Mammogram, left breast, CC view. Patient age 57.
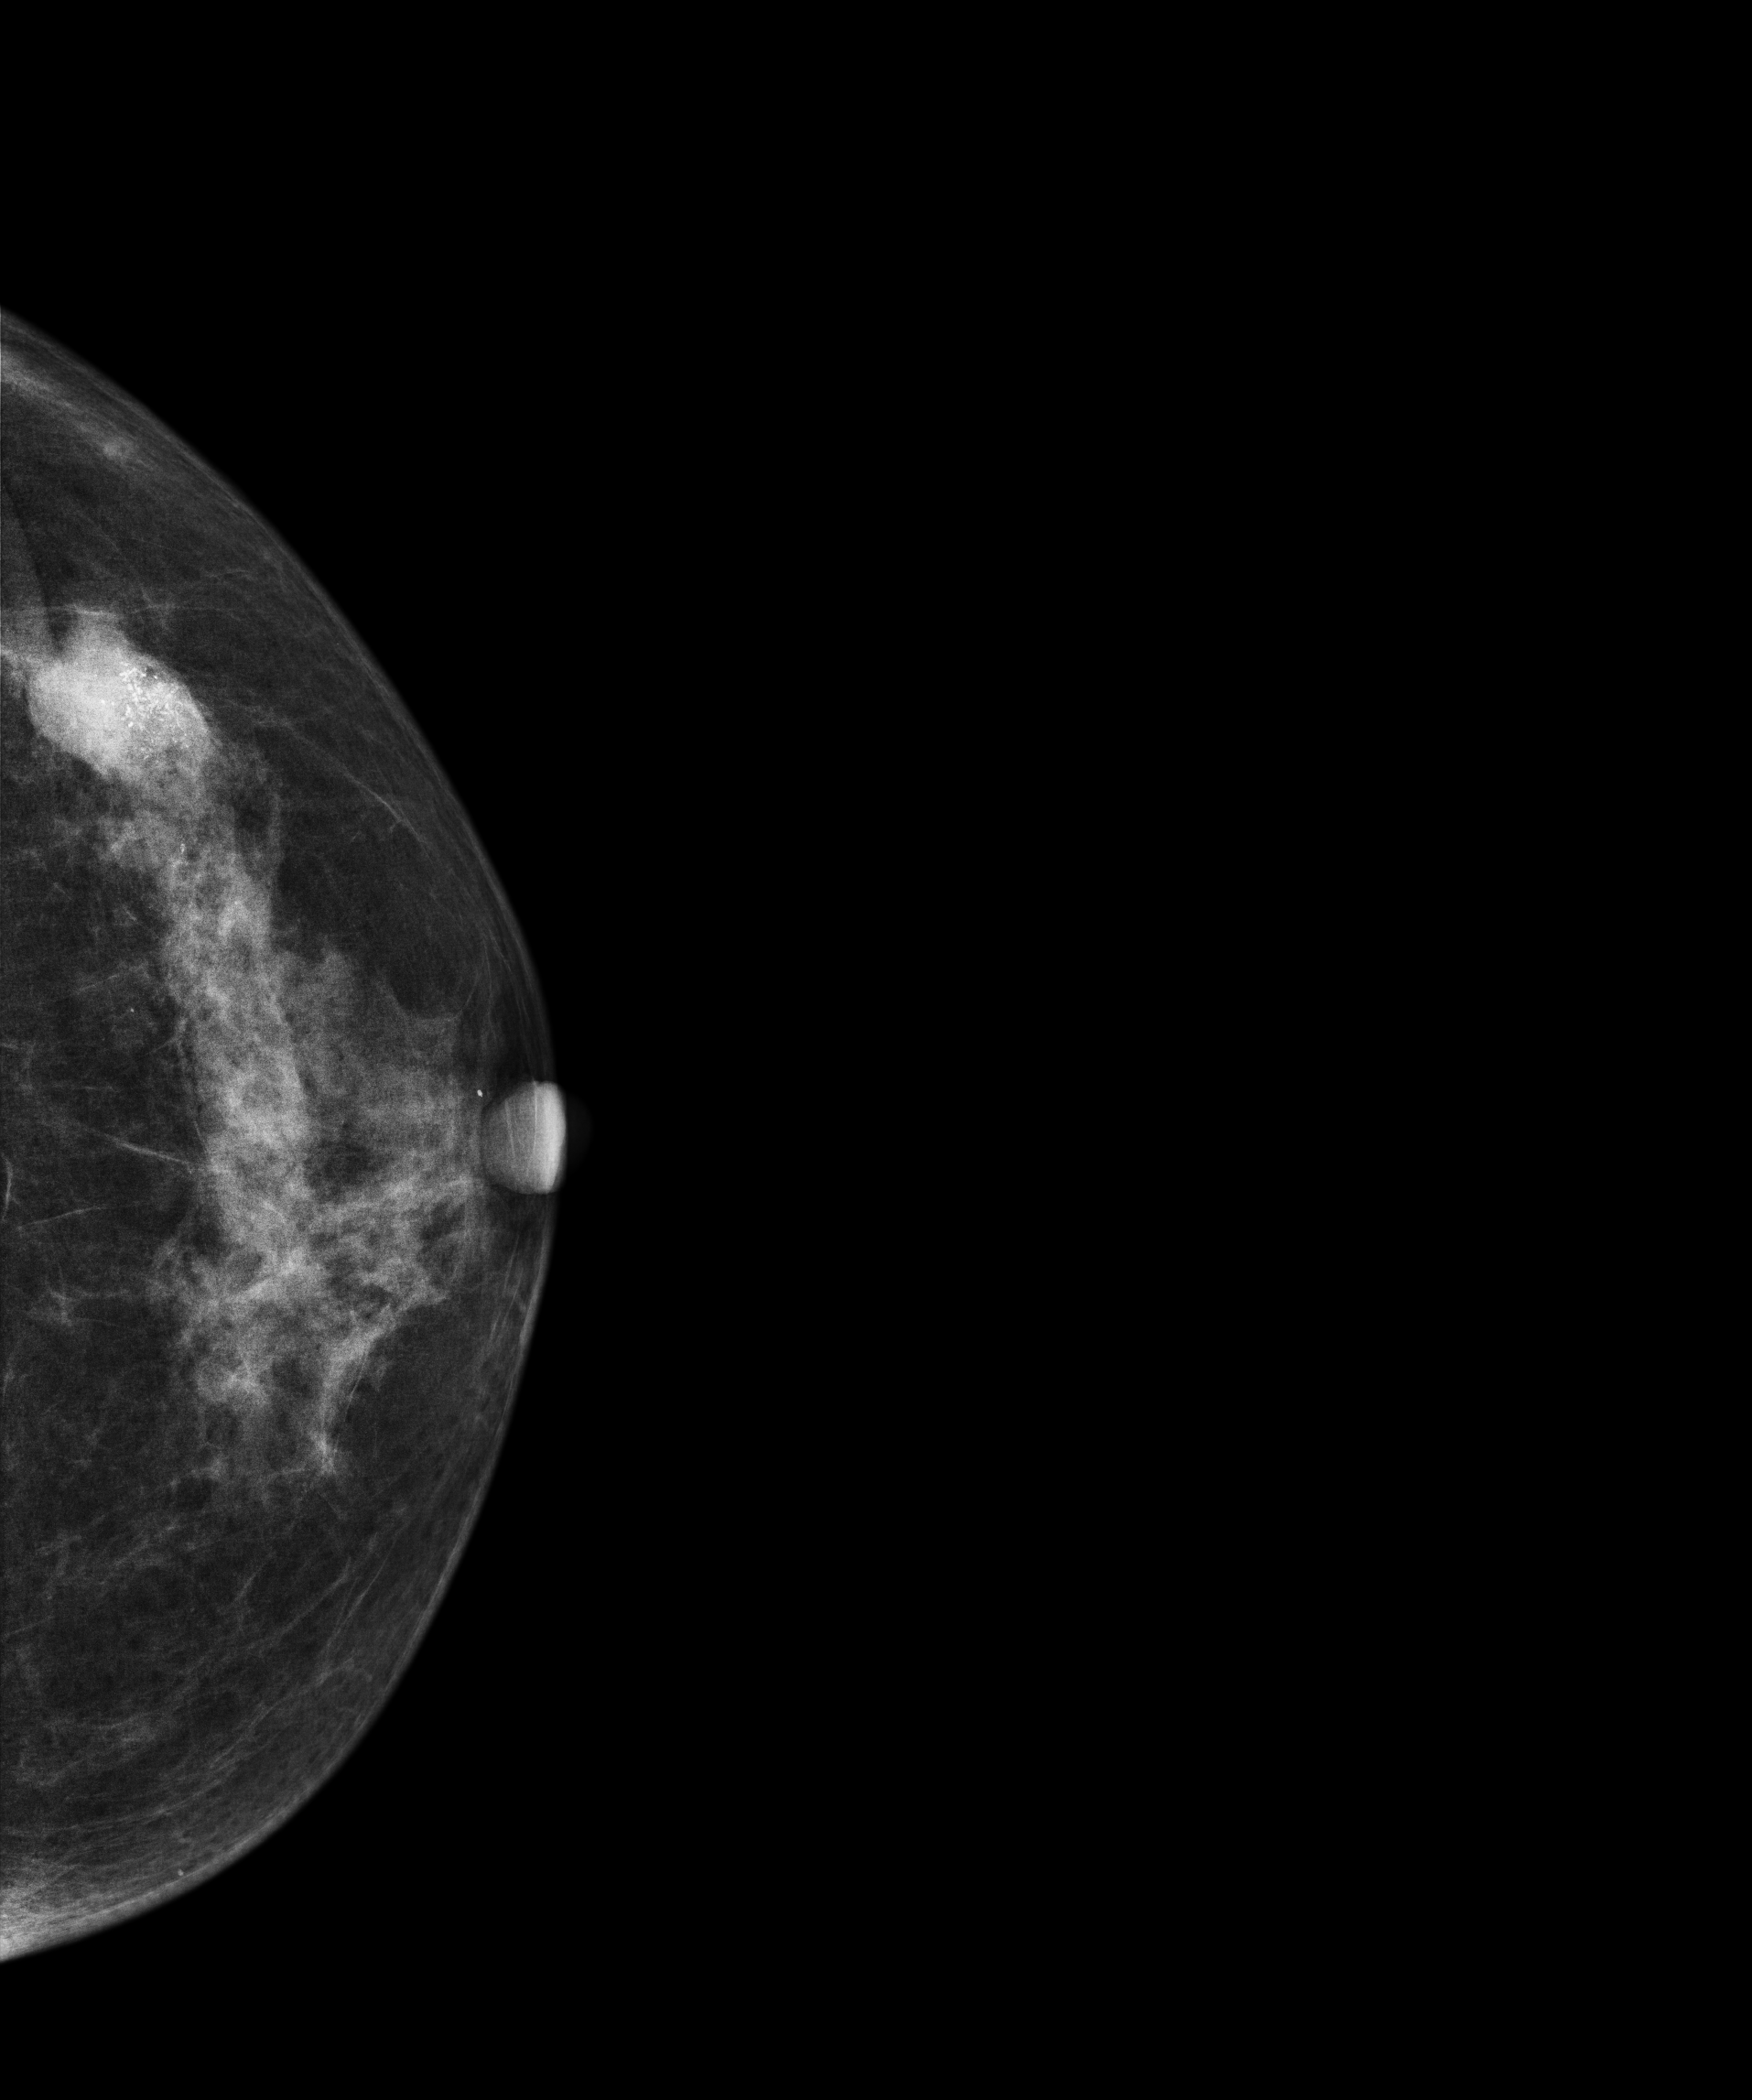
This breast has a mass and calcifications, pathology-confirmed malignant.